Cranio-caudal mammogram of the left breast. 60 y/o patient.
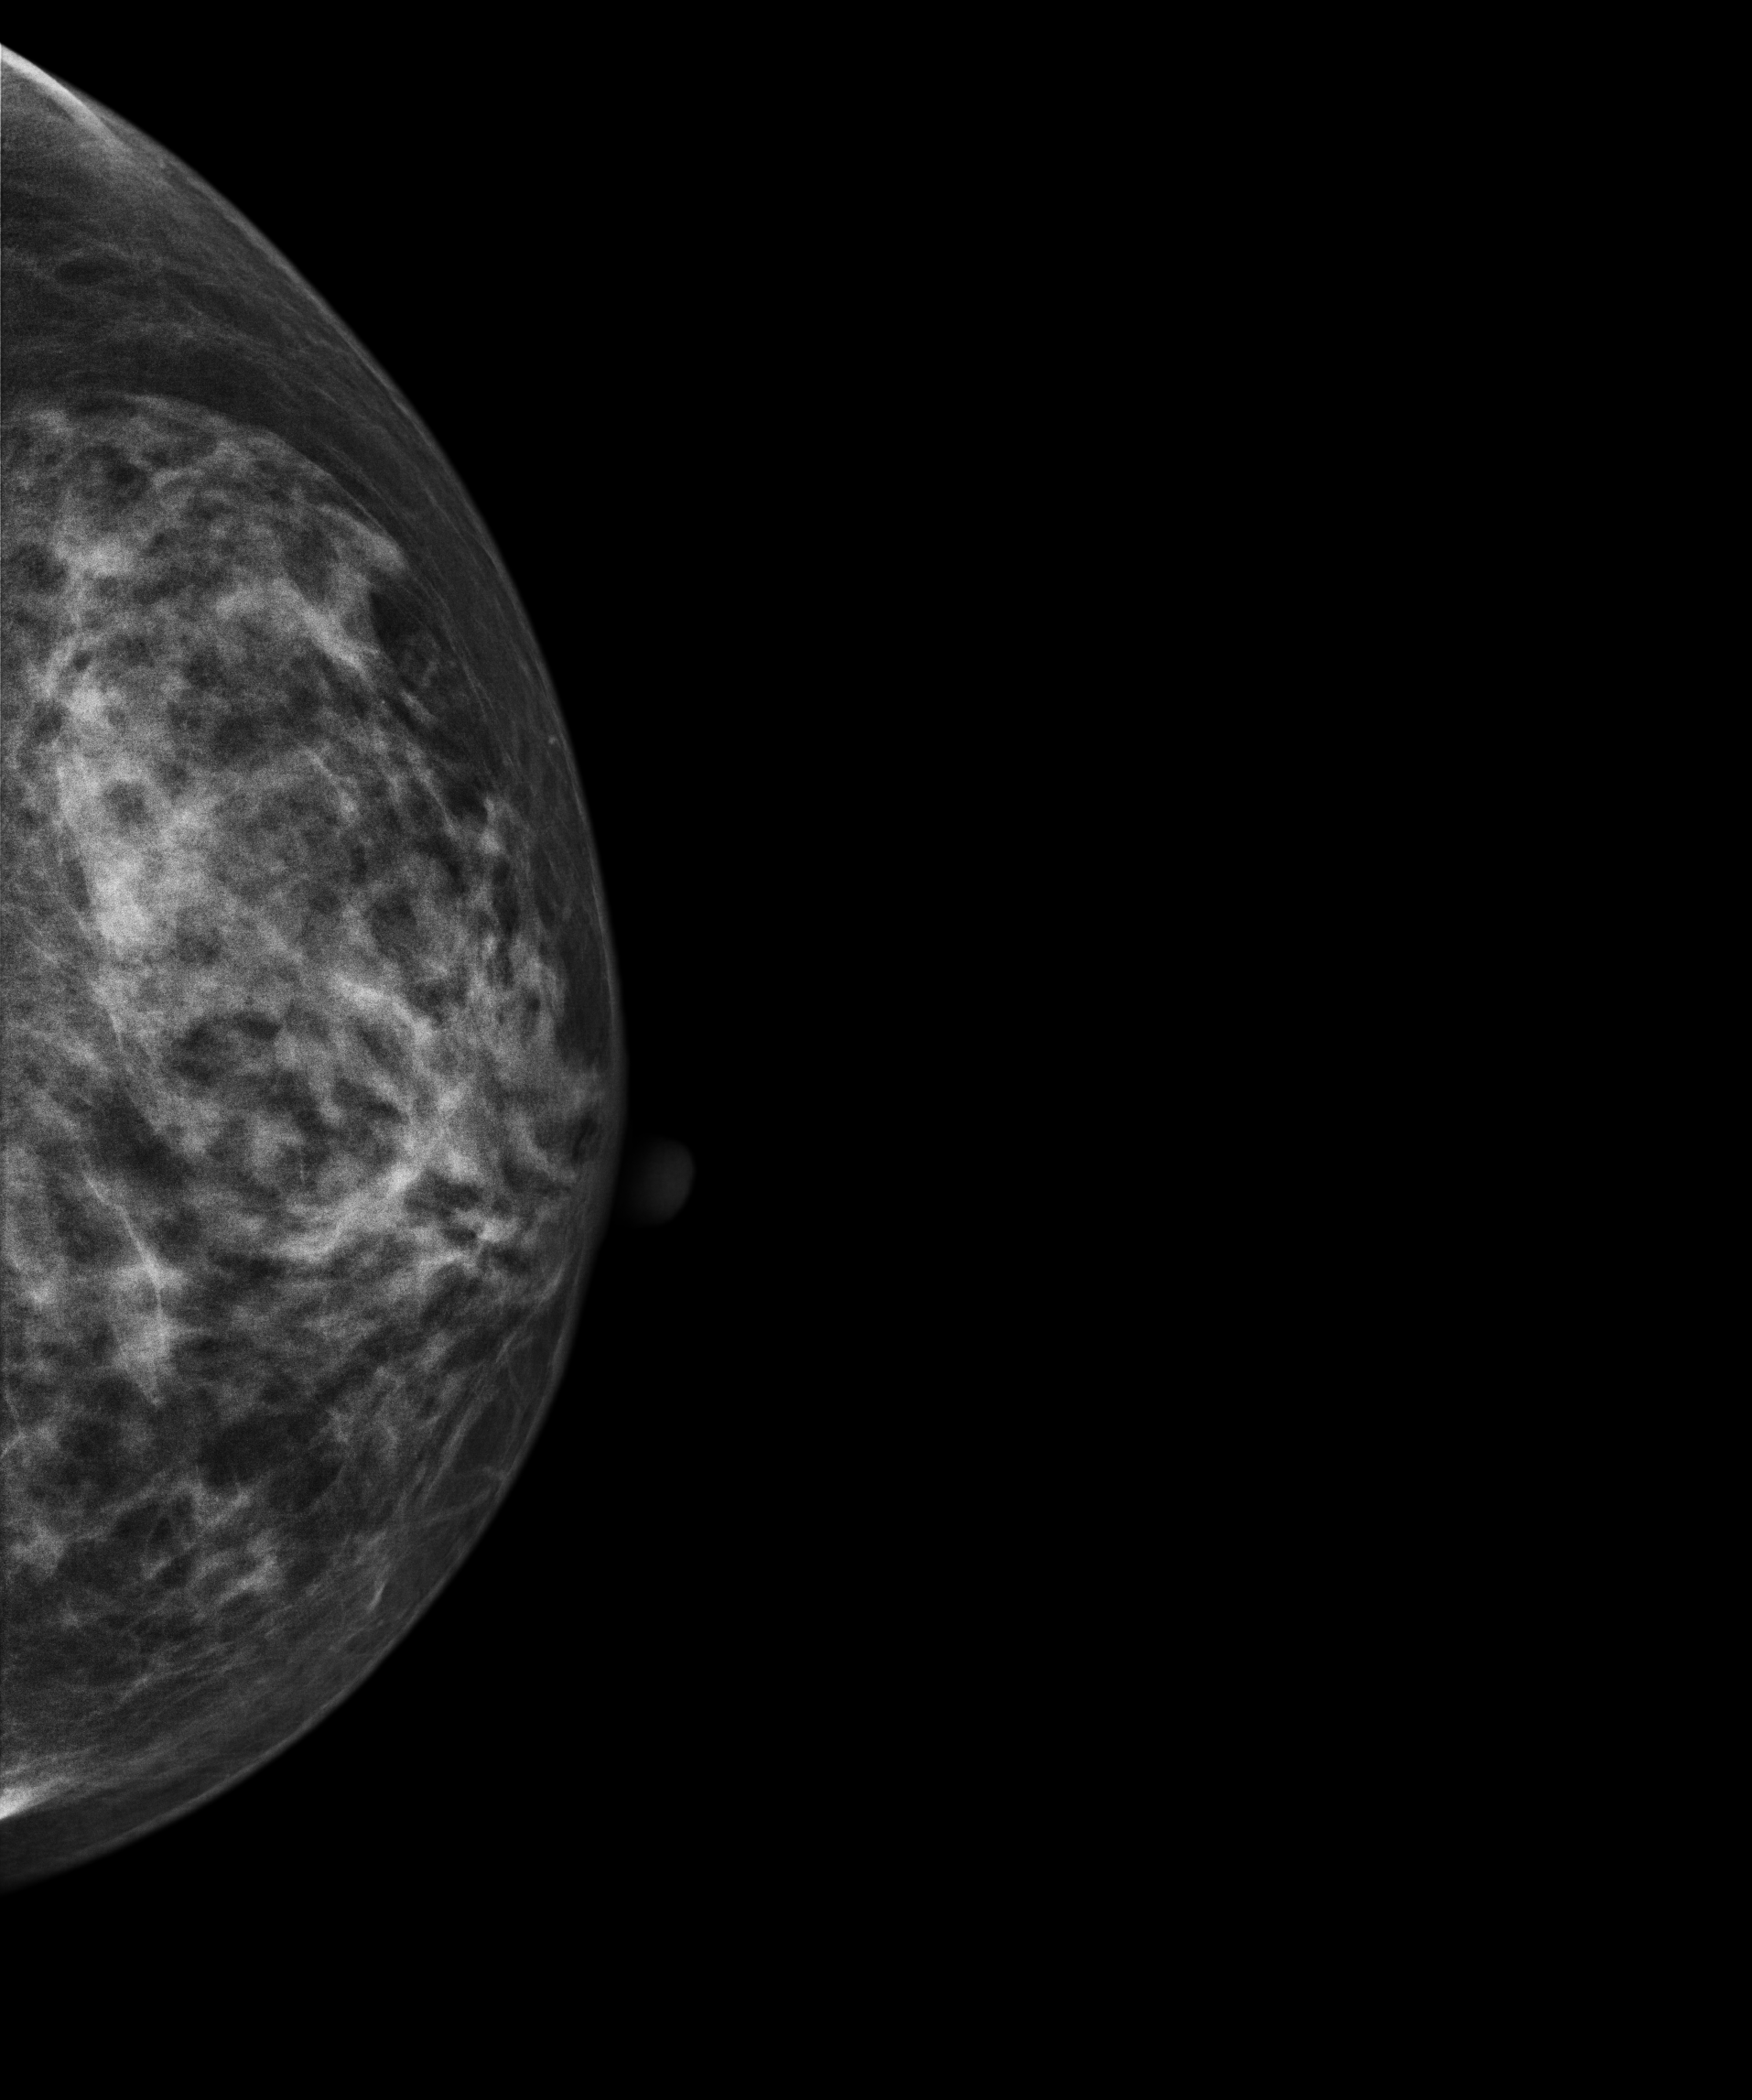
This breast has a mass, biopsy-proven malignant.